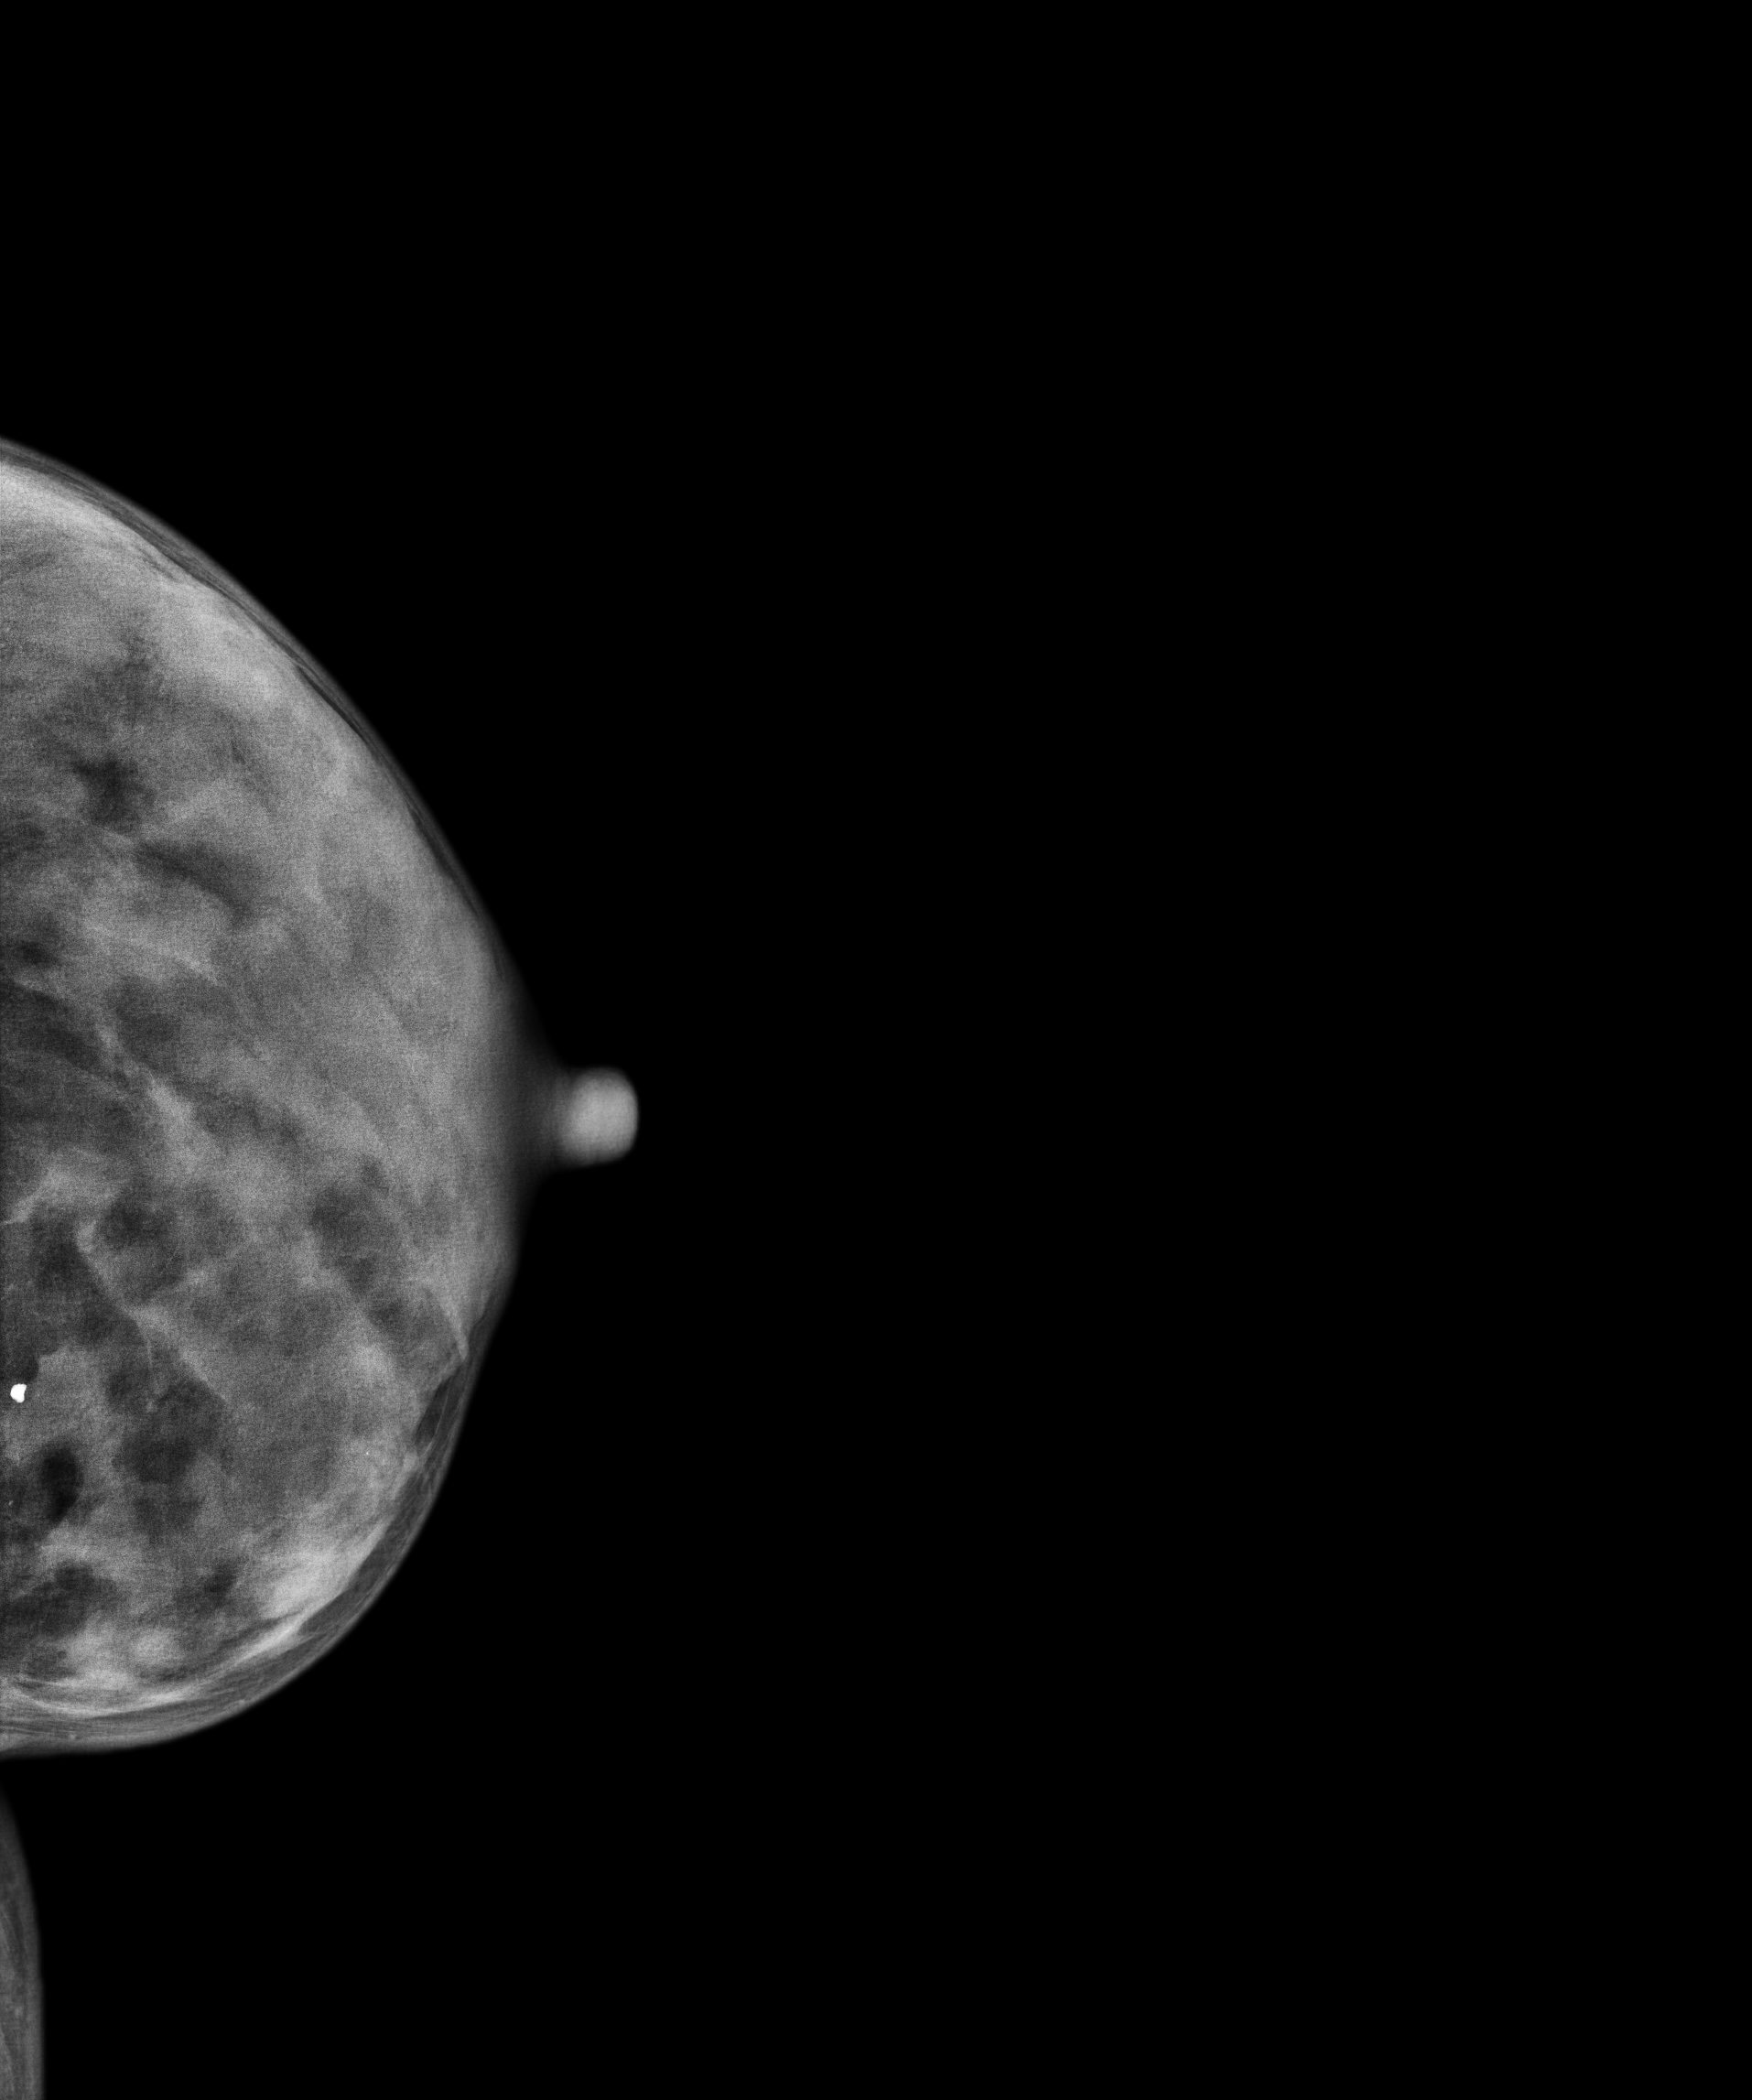
Digital mammography. Left breast, cranio-caudal projection. 41 y/o patient.
Contralateral breast — no documented abnormality on this side.